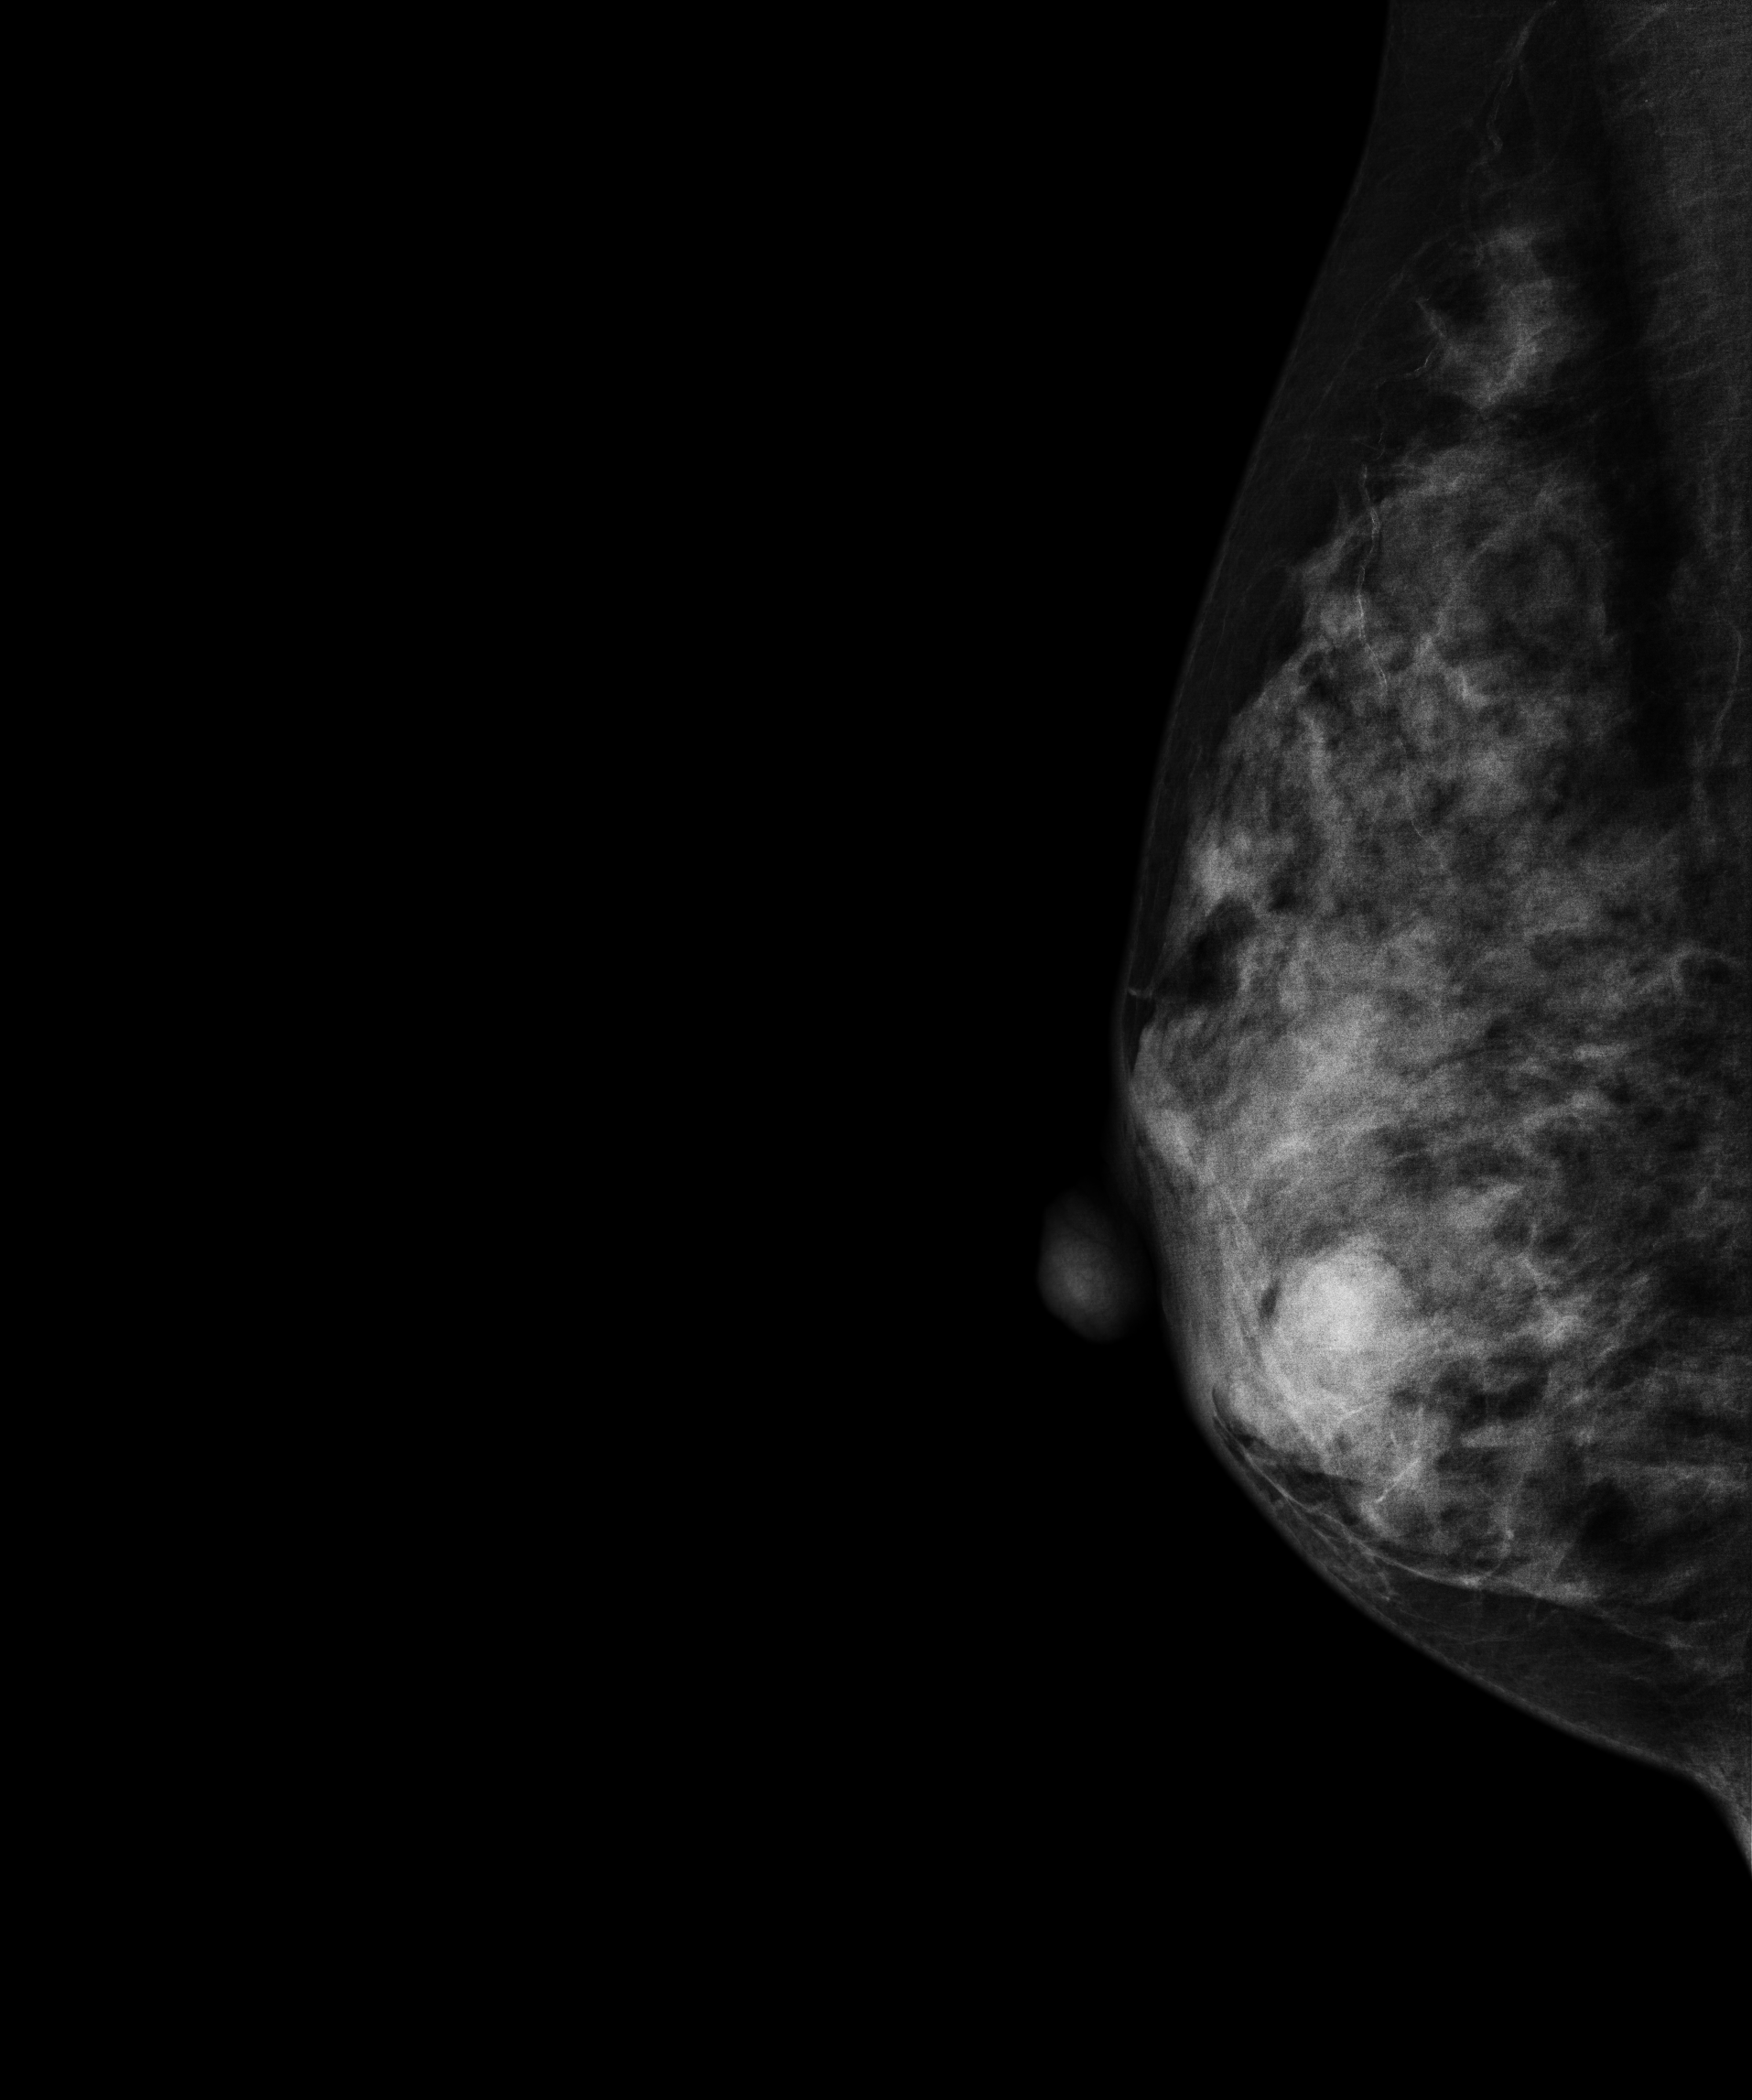
Mammogram — right MLO. Patient age 51.
This breast has a mass, biopsy-confirmed malignant. Molecular subtype: HER2-enriched.